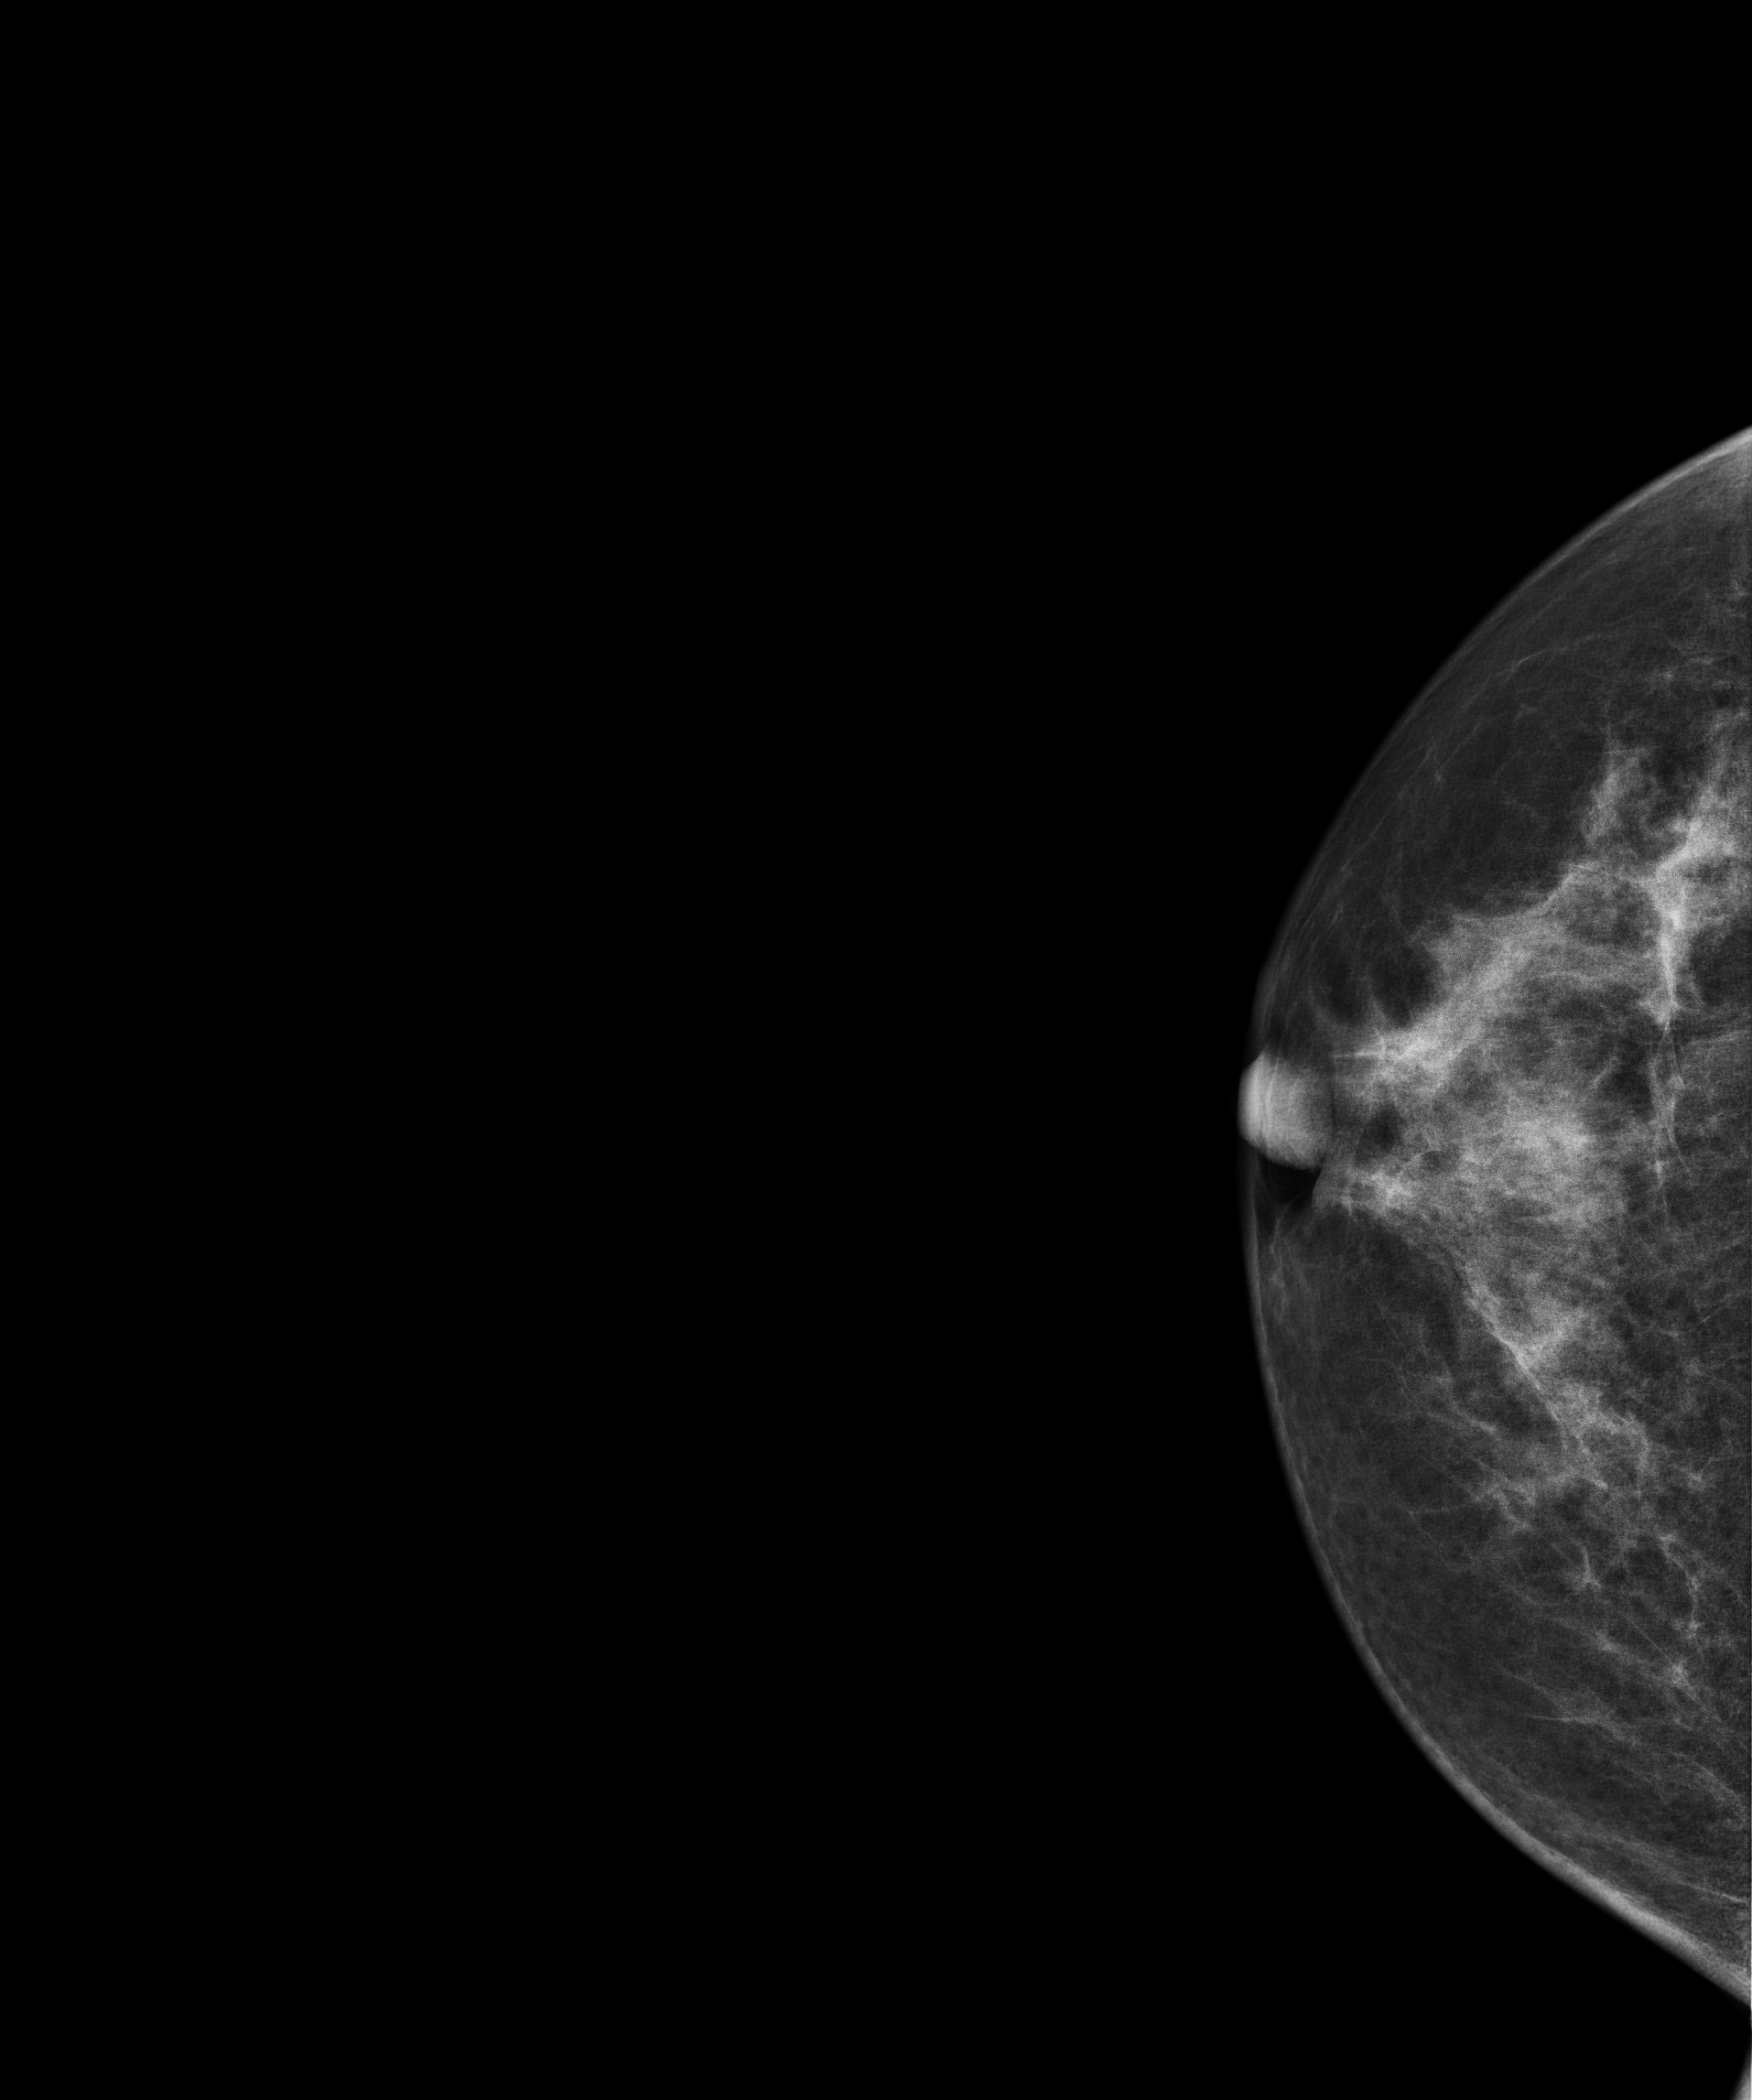
Mammogram — right CC. Patient age 60.
Contralateral breast — no documented abnormality on this side.